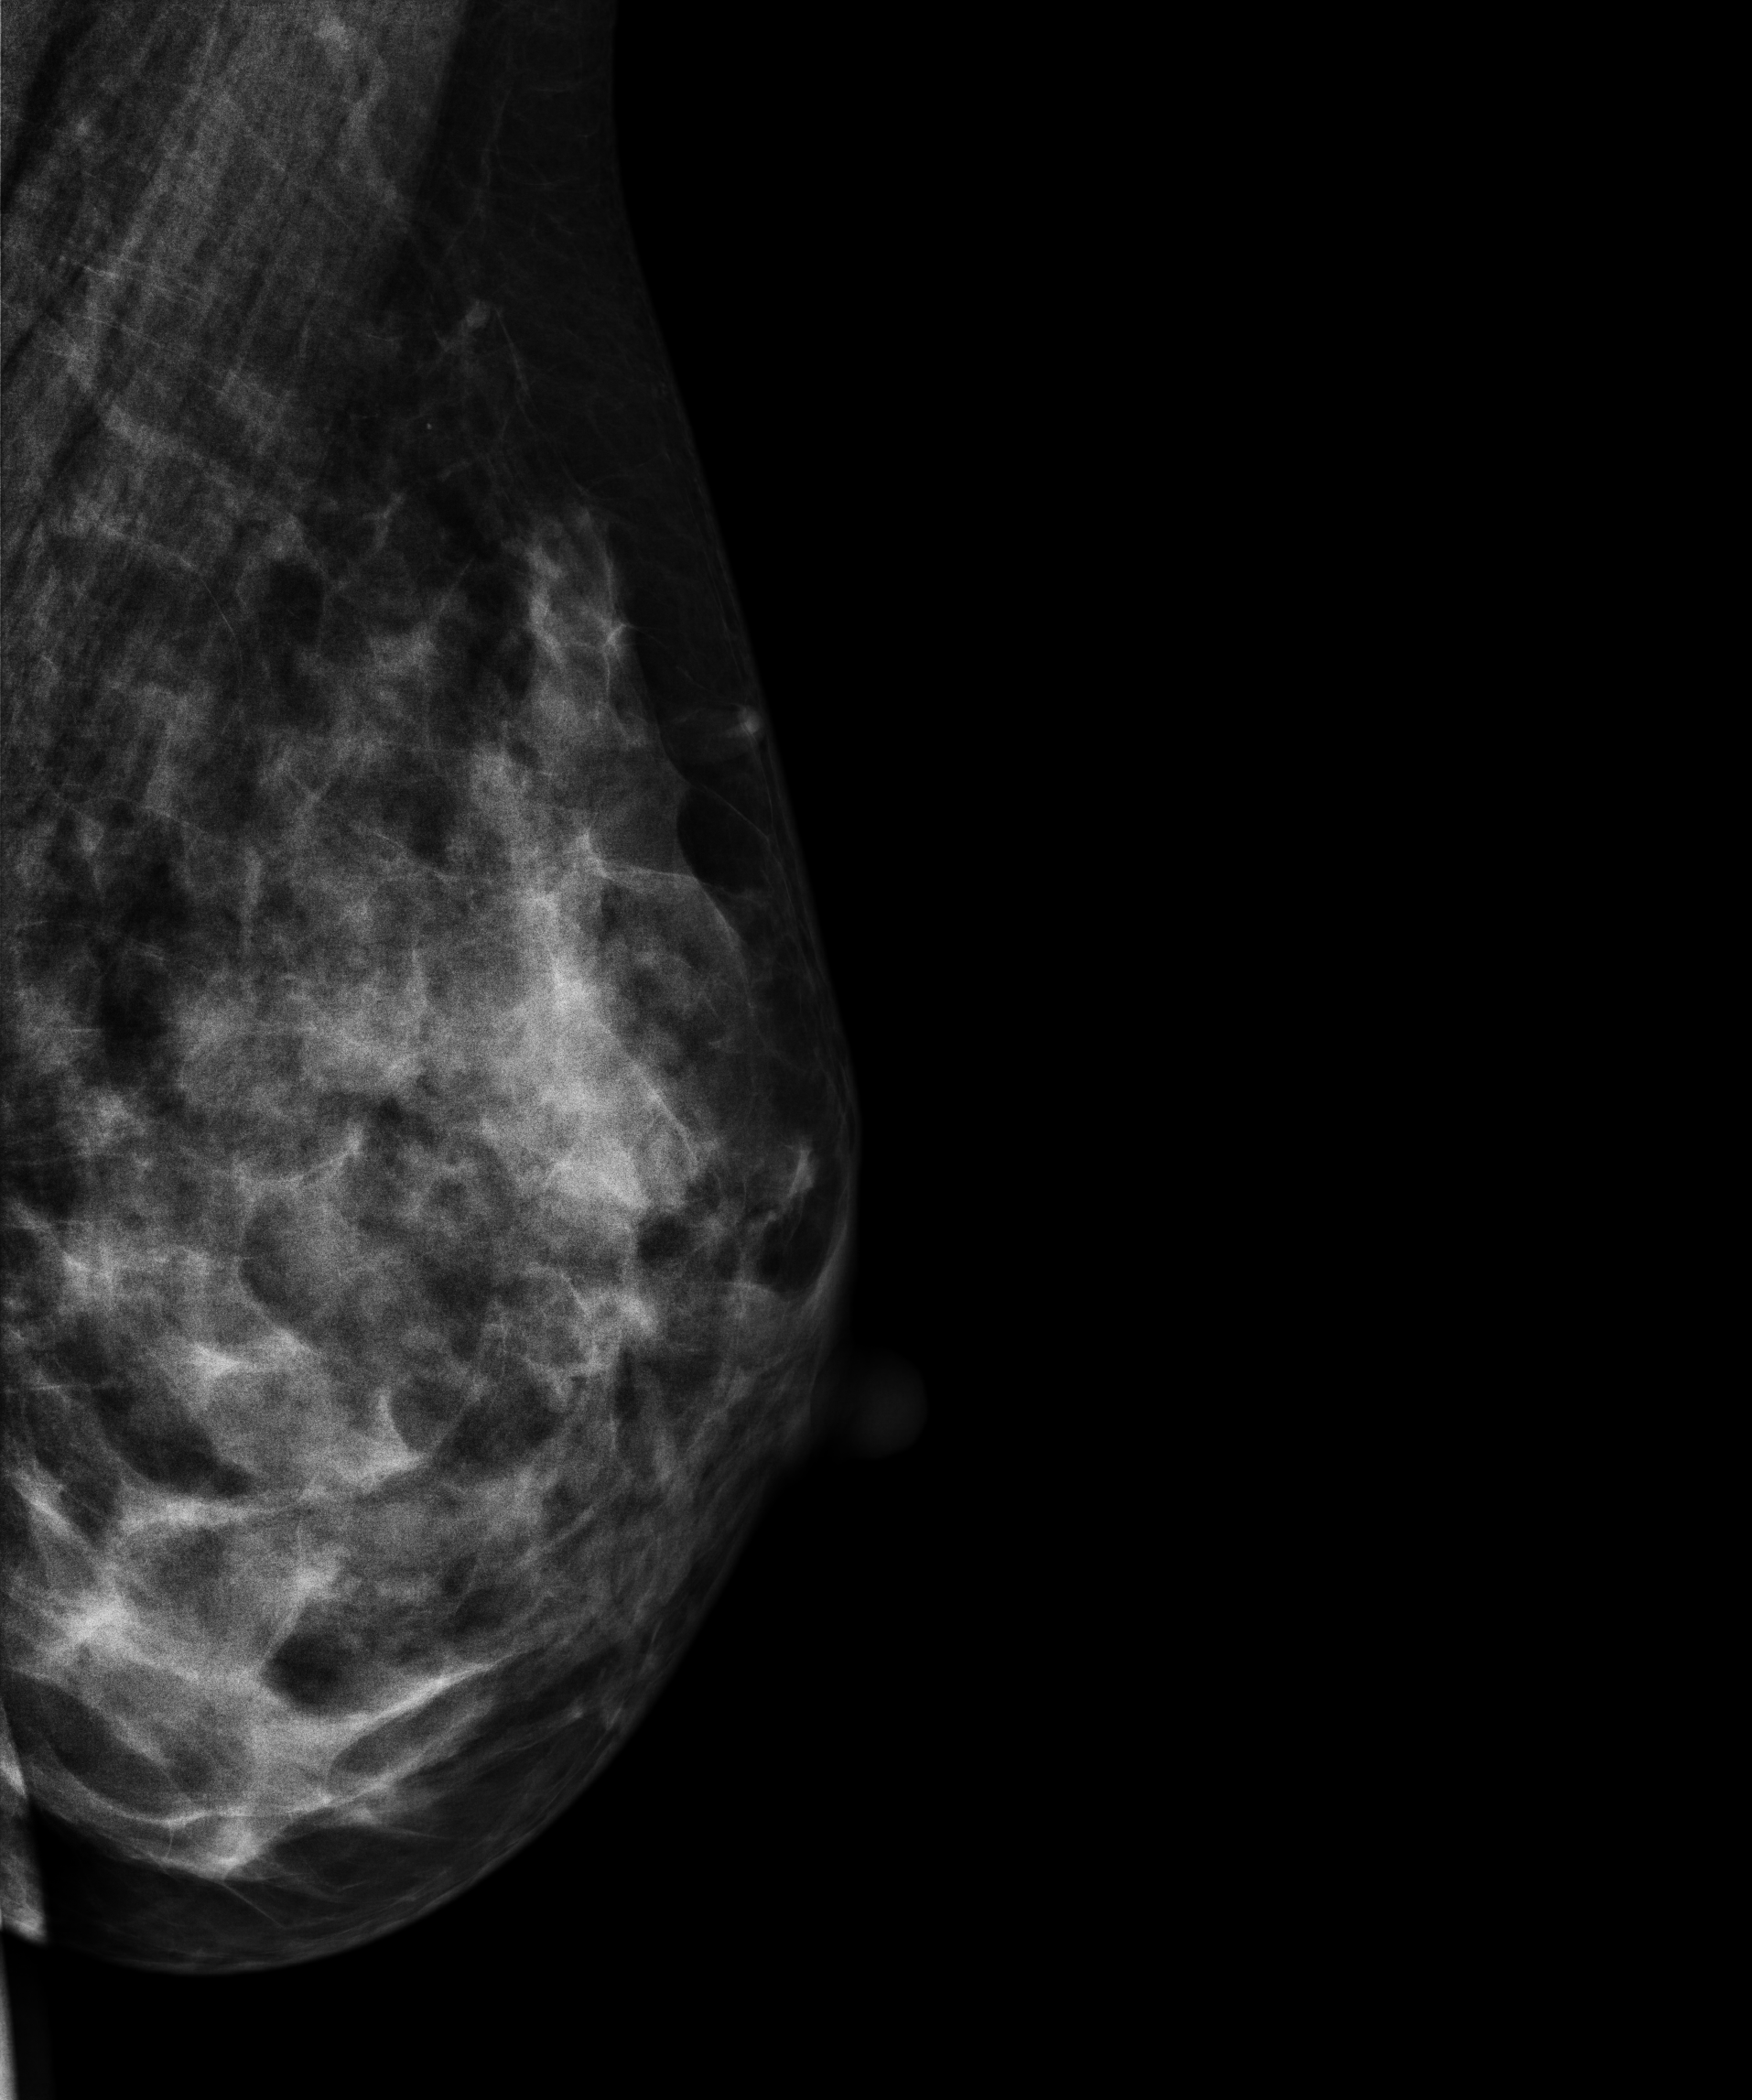
Digital mammography. Left breast, MLO projection. 47 y/o patient.
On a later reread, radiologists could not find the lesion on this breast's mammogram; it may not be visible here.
This breast has a mass, pathology-confirmed malignant. Molecular subtype: luminal B.